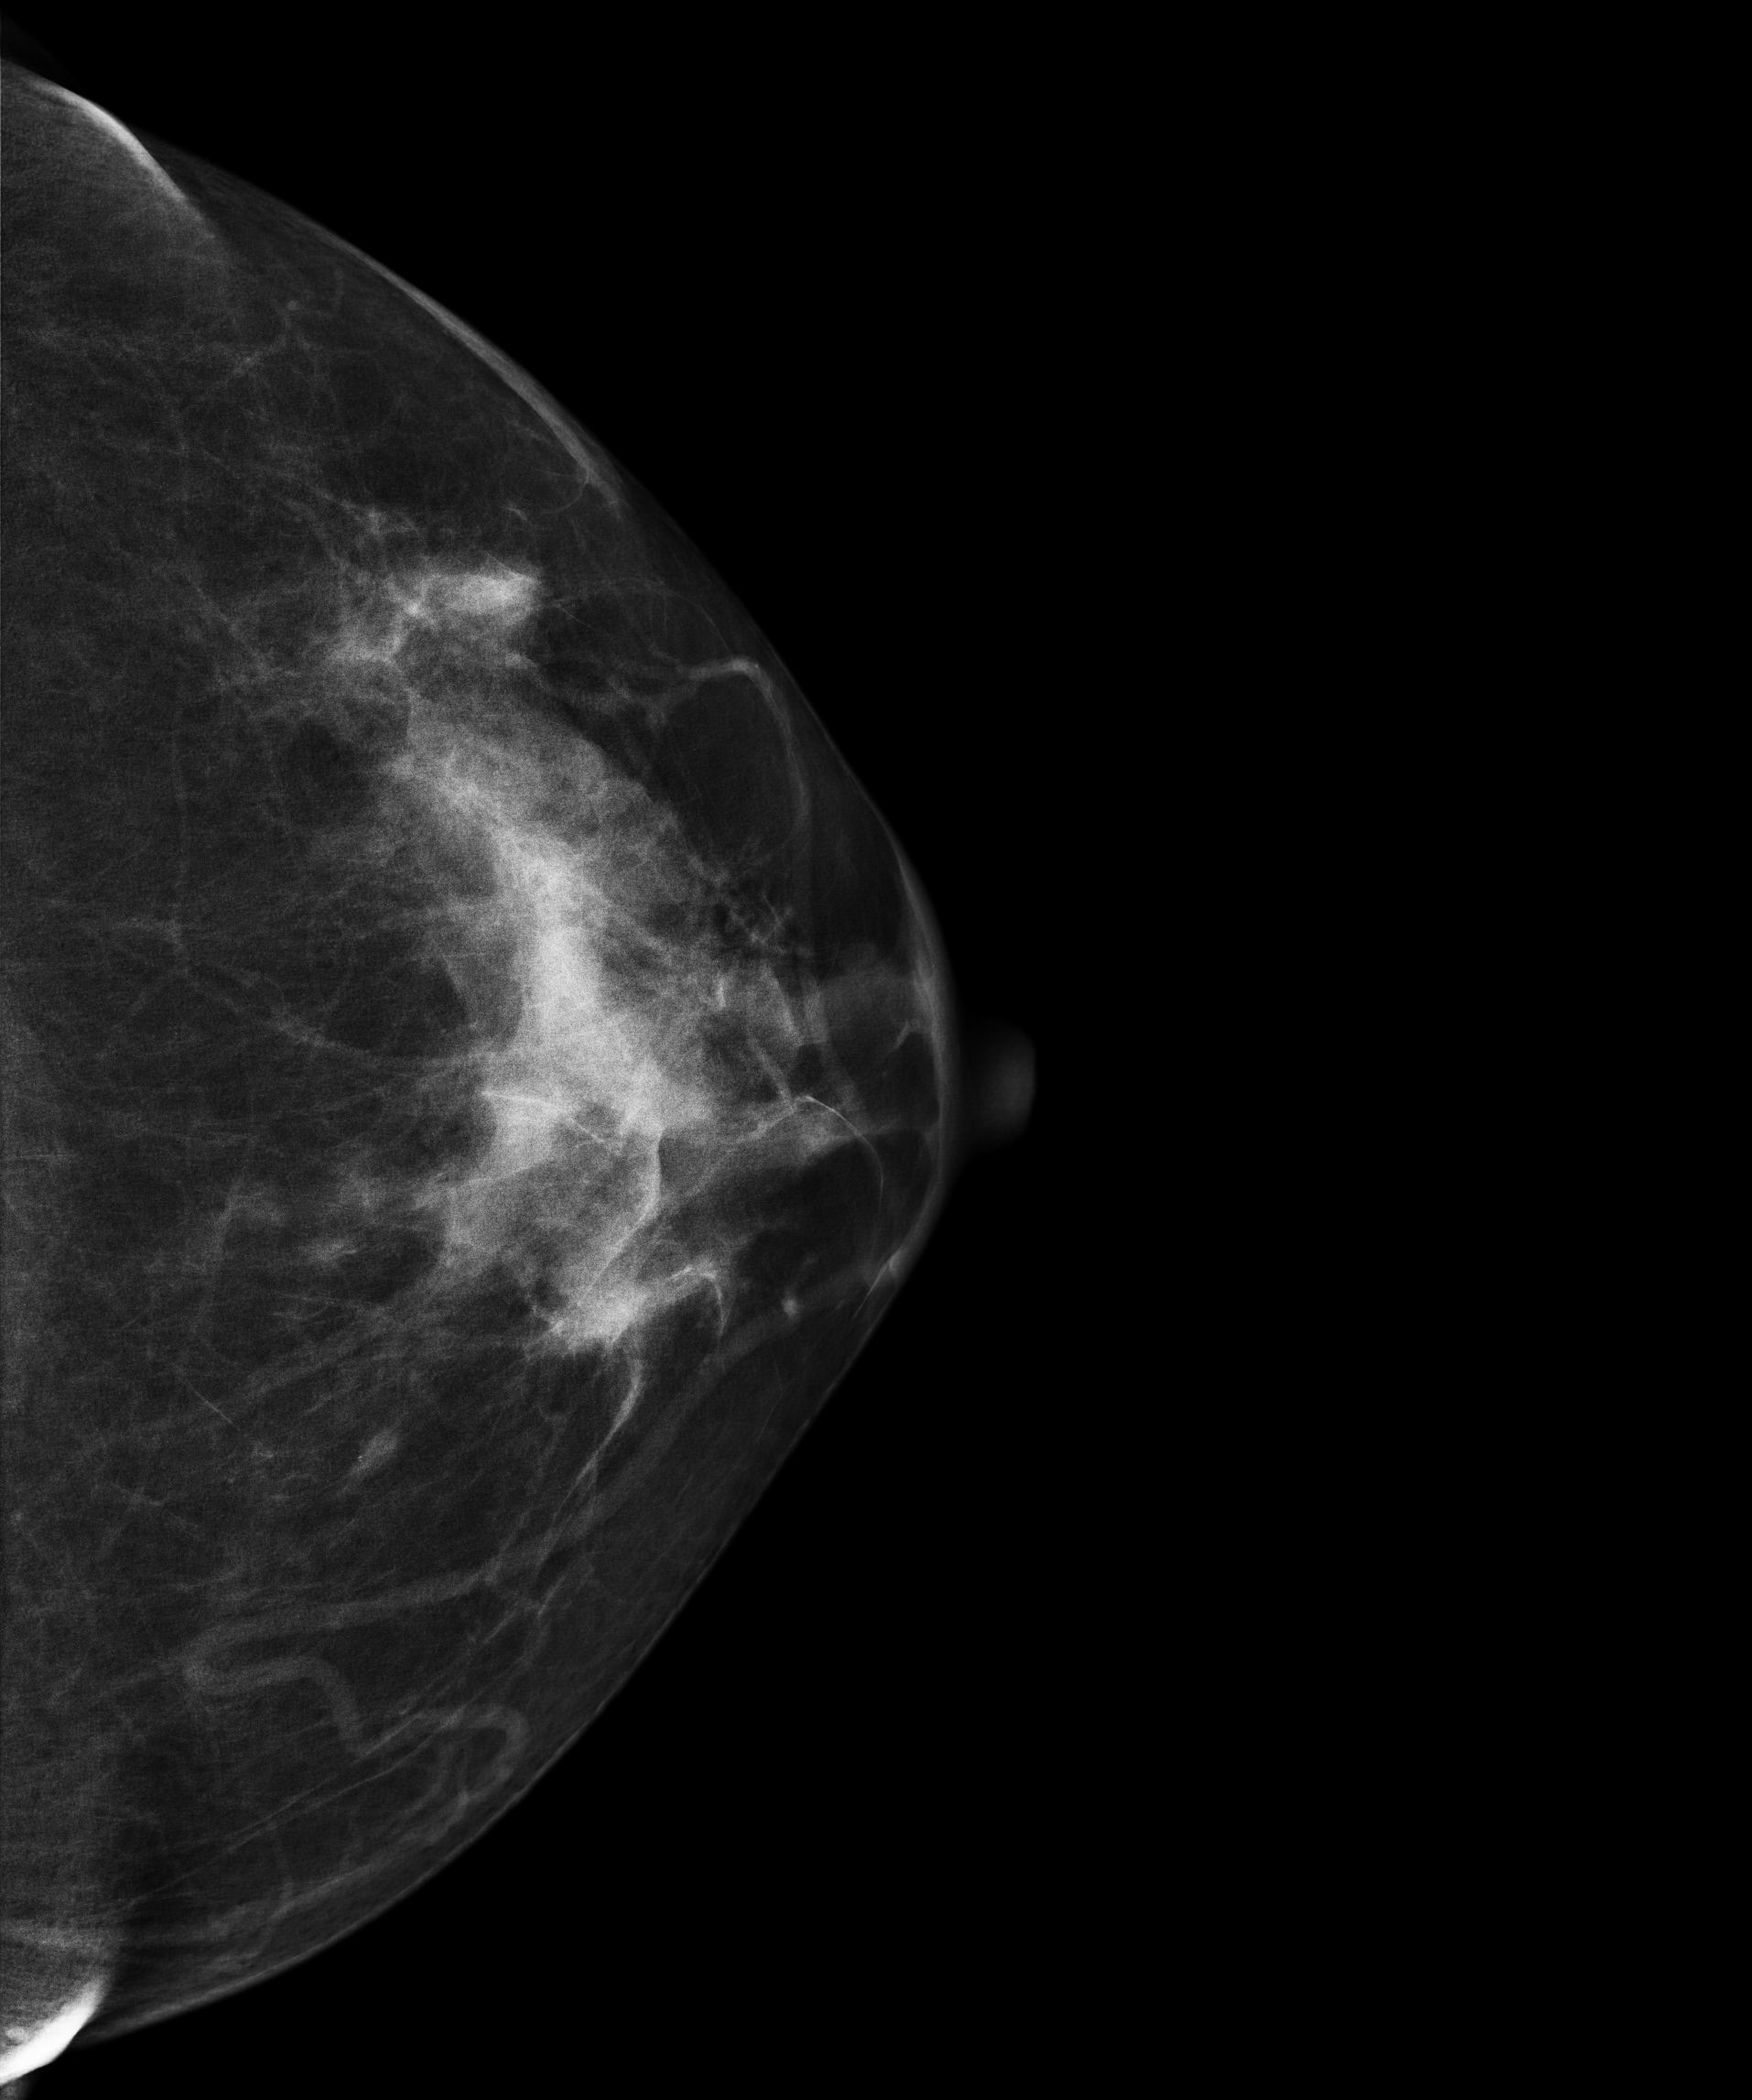
CC mammogram of the left breast. Patient age 53.
Contralateral breast — no documented abnormality on this side.